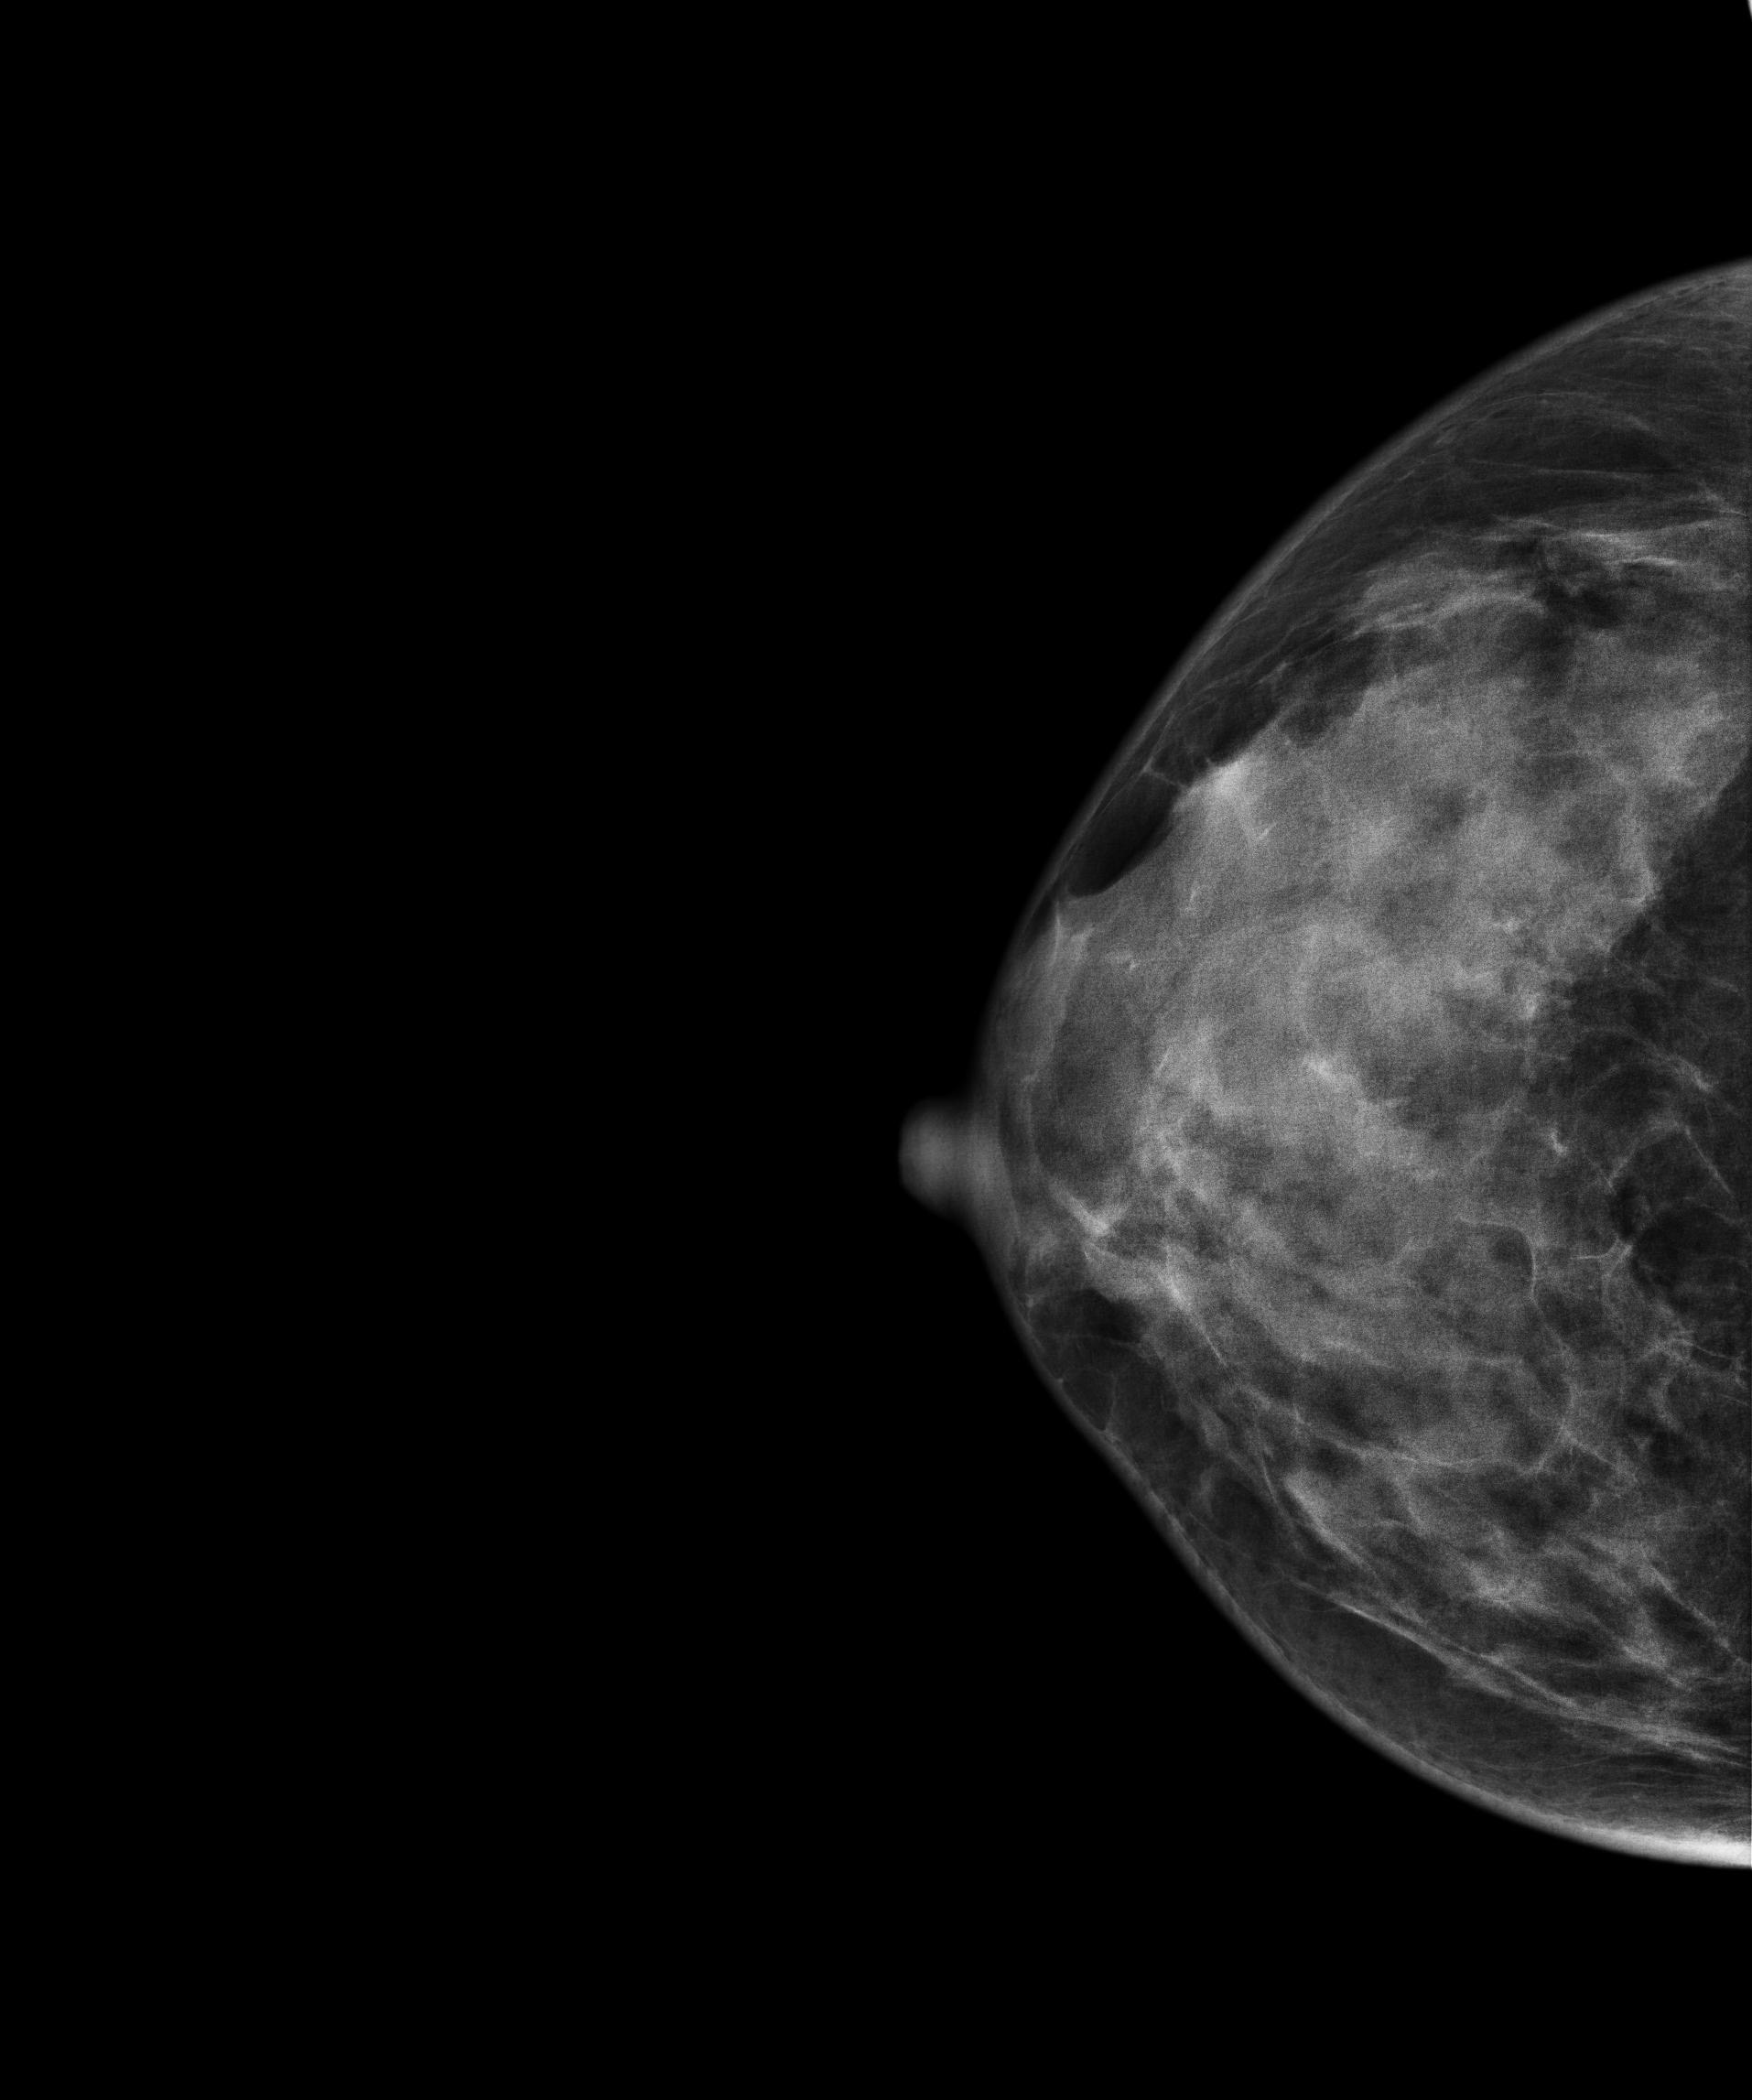
Mammogram, right breast, CC view. 35-year-old patient.
Contralateral breast — no documented abnormality on this side.